Right-breast mammogram, MLO. 65-year-old patient.
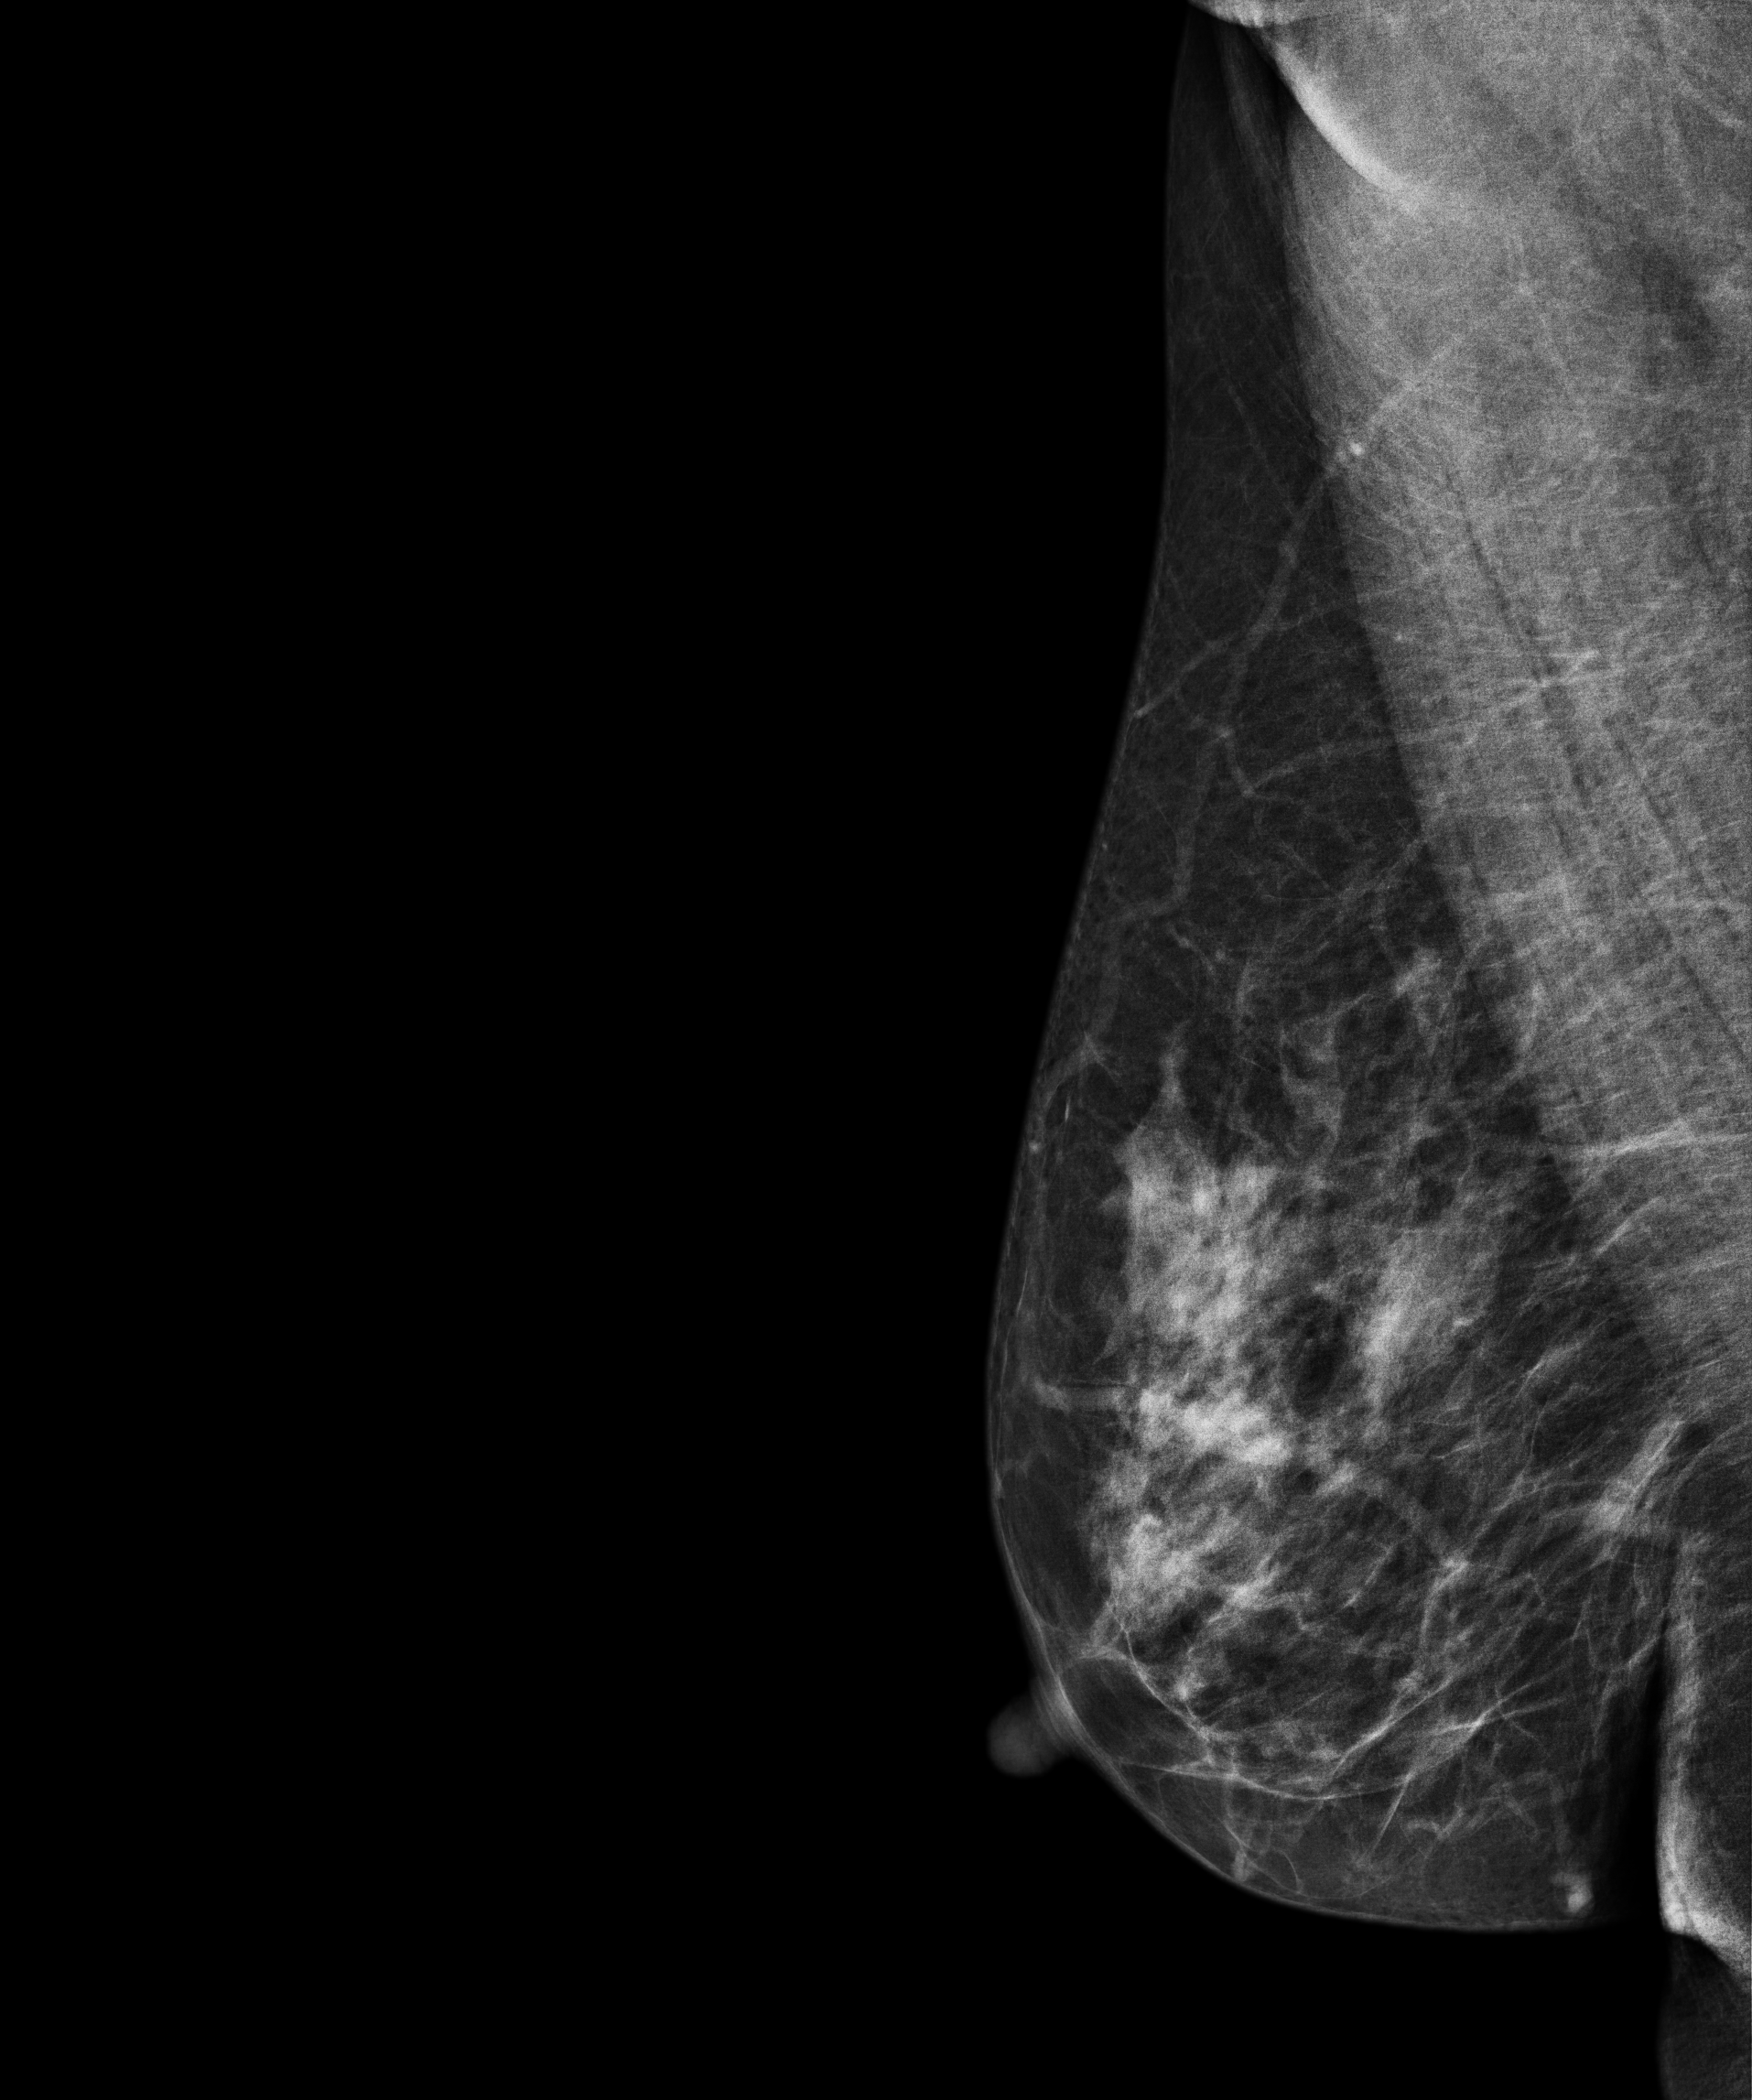
Contralateral breast — no documented abnormality on this side.